CC mammogram of the right breast. 36 y/o patient.
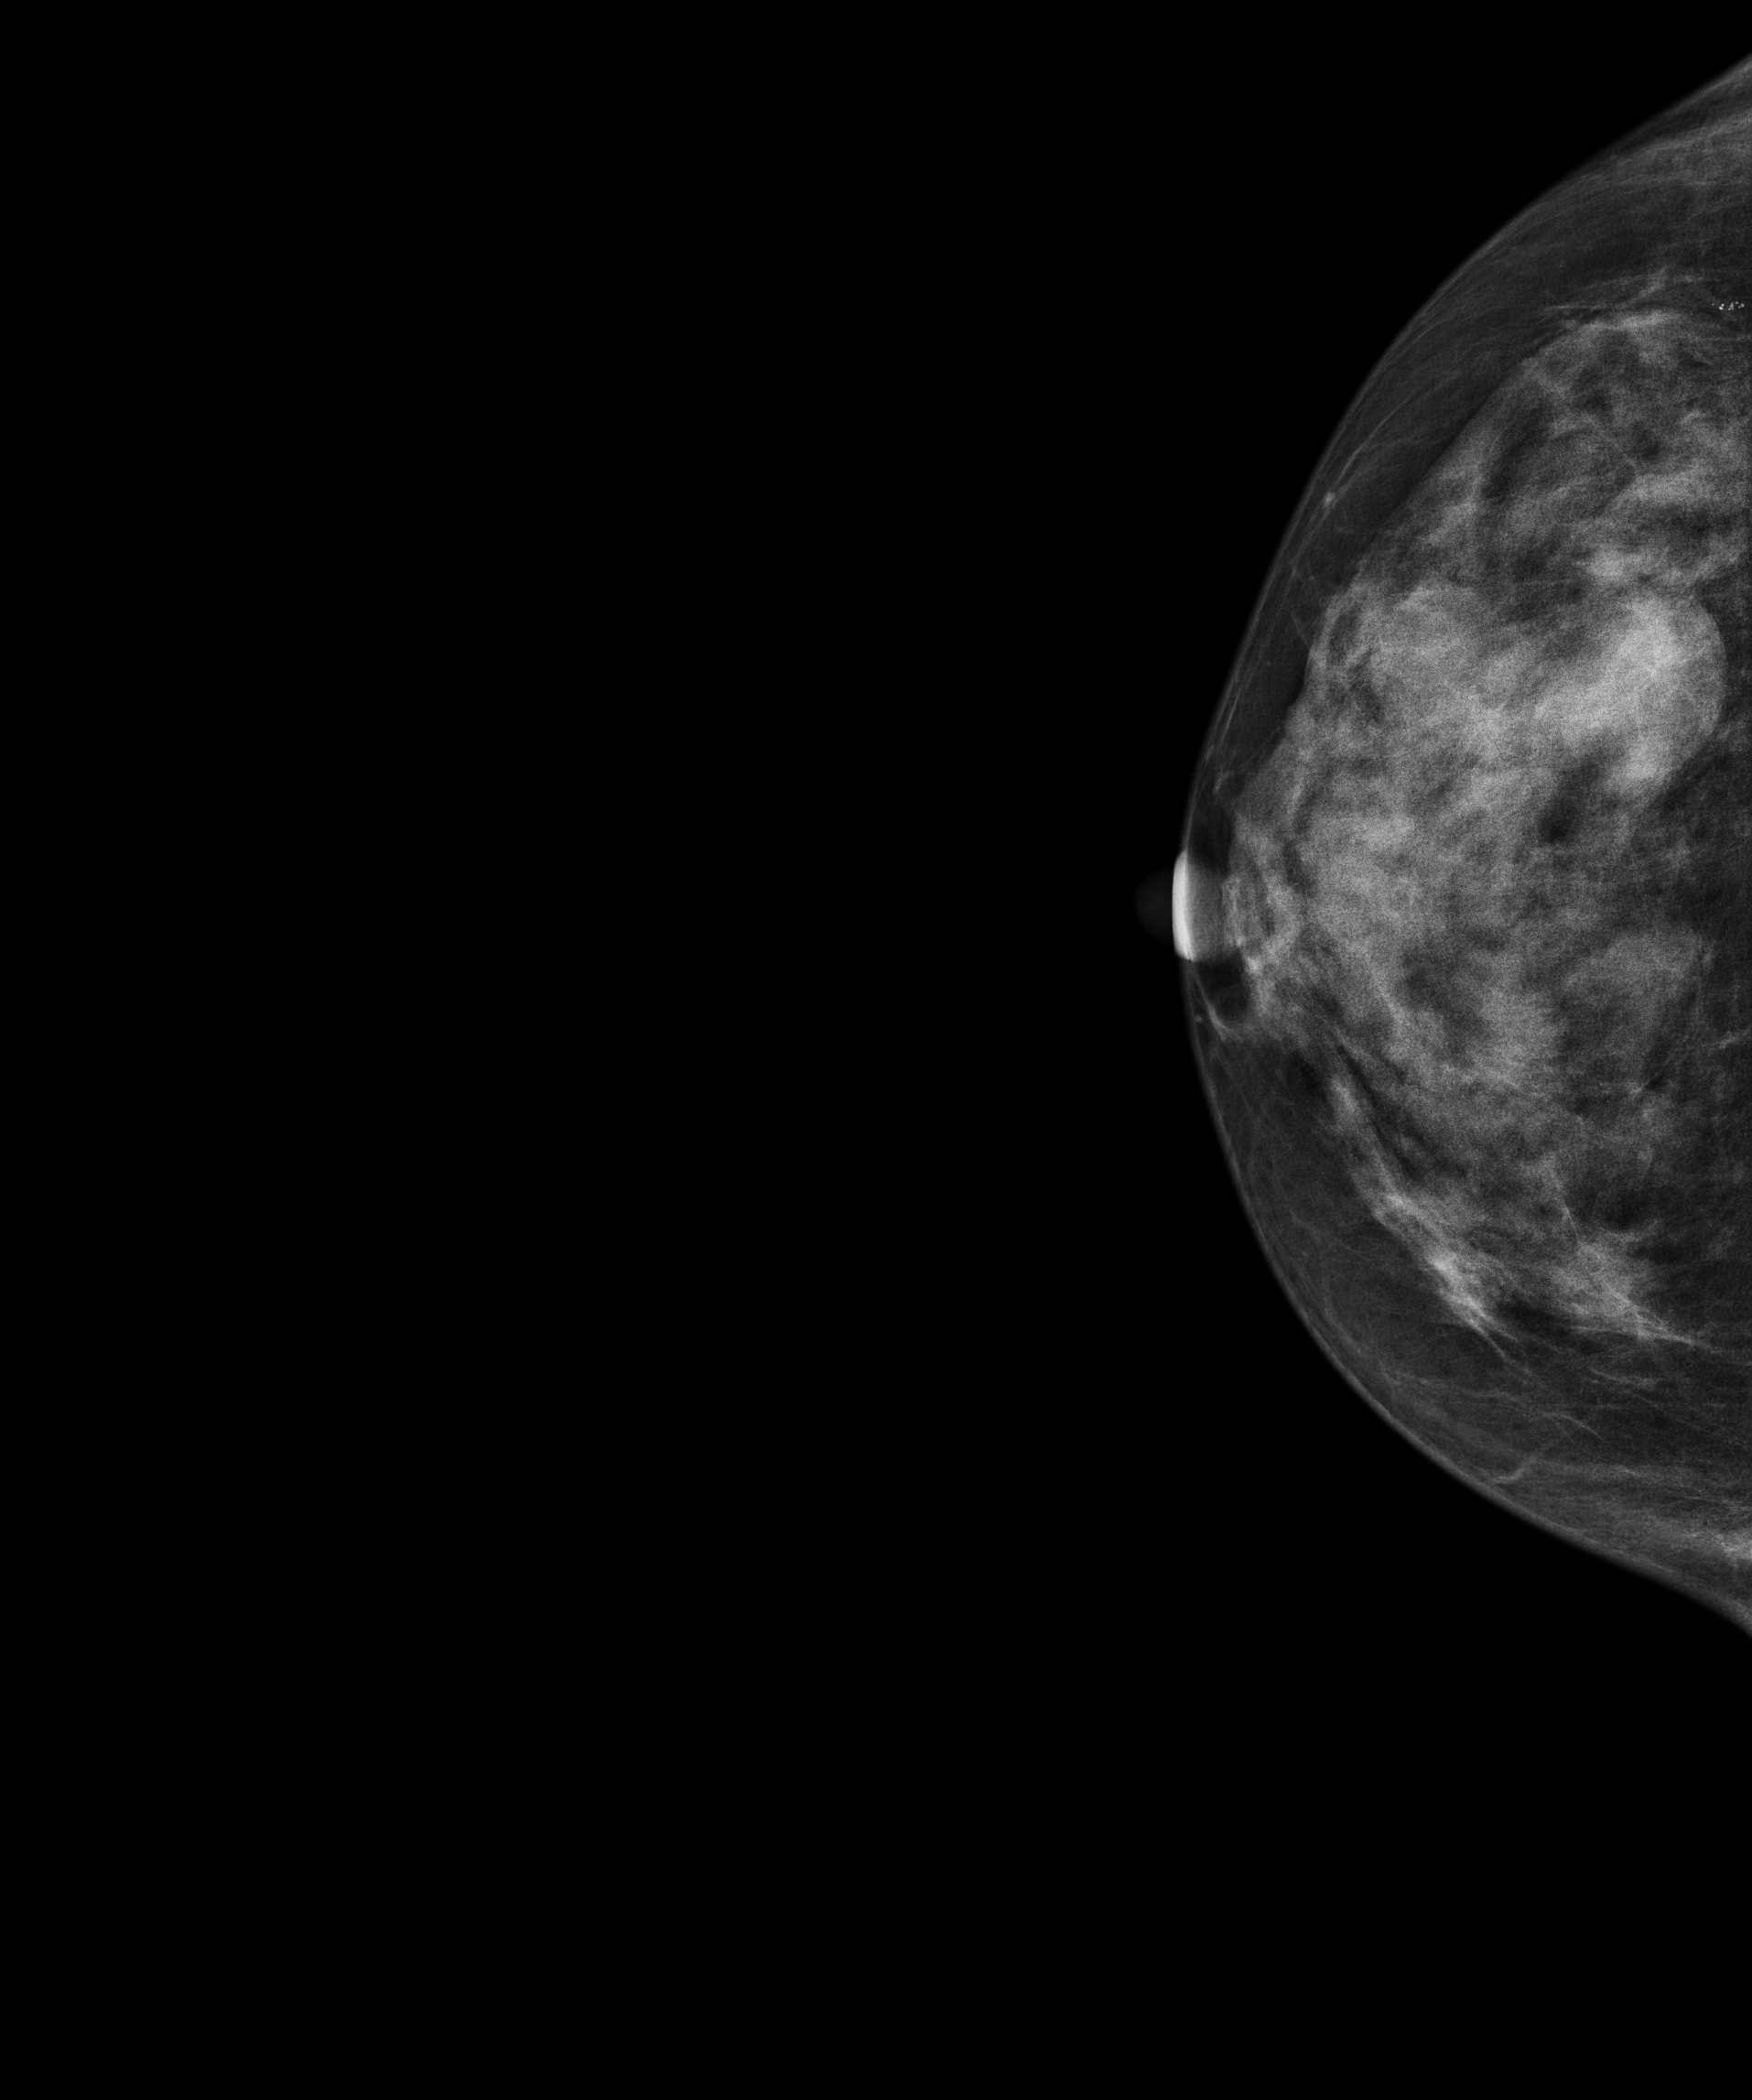
This breast has a mass, biopsy-confirmed malignant. Molecular subtype: luminal A.